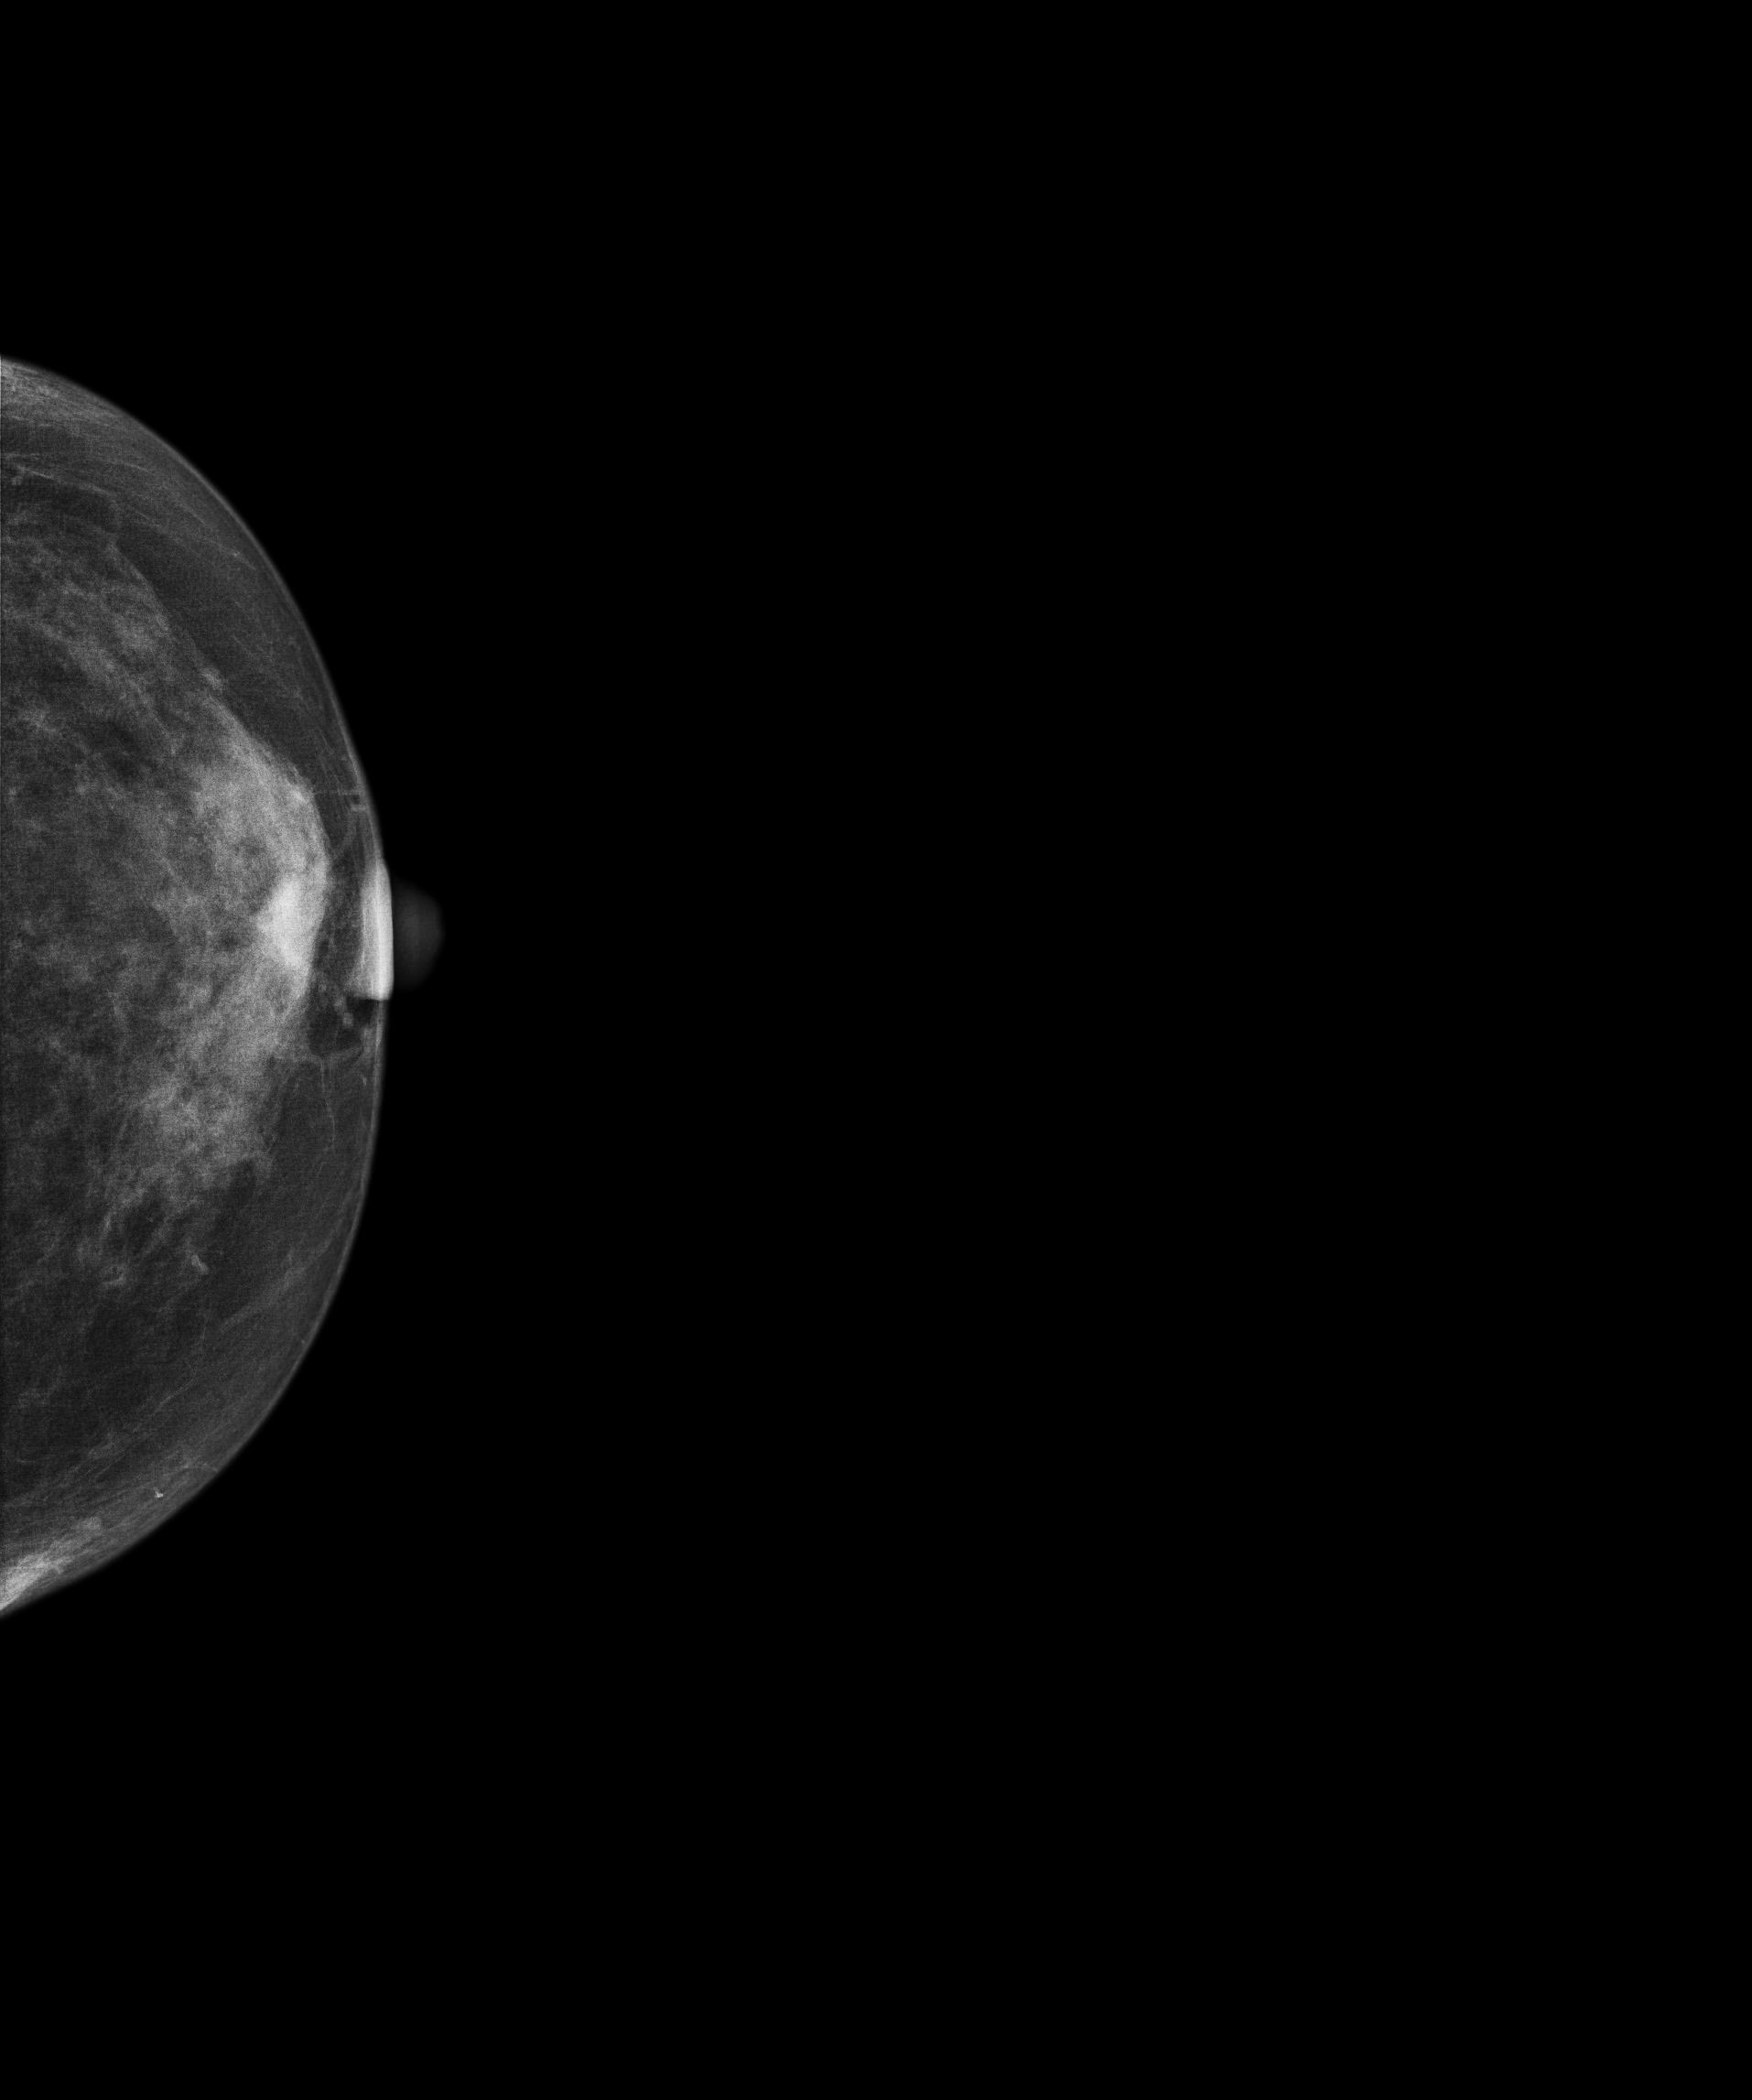
Digital mammography. Left breast, CC projection. 52-year-old patient.
Contralateral breast — no documented abnormality on this side.